CC mammogram of the left breast. 58-year-old patient.
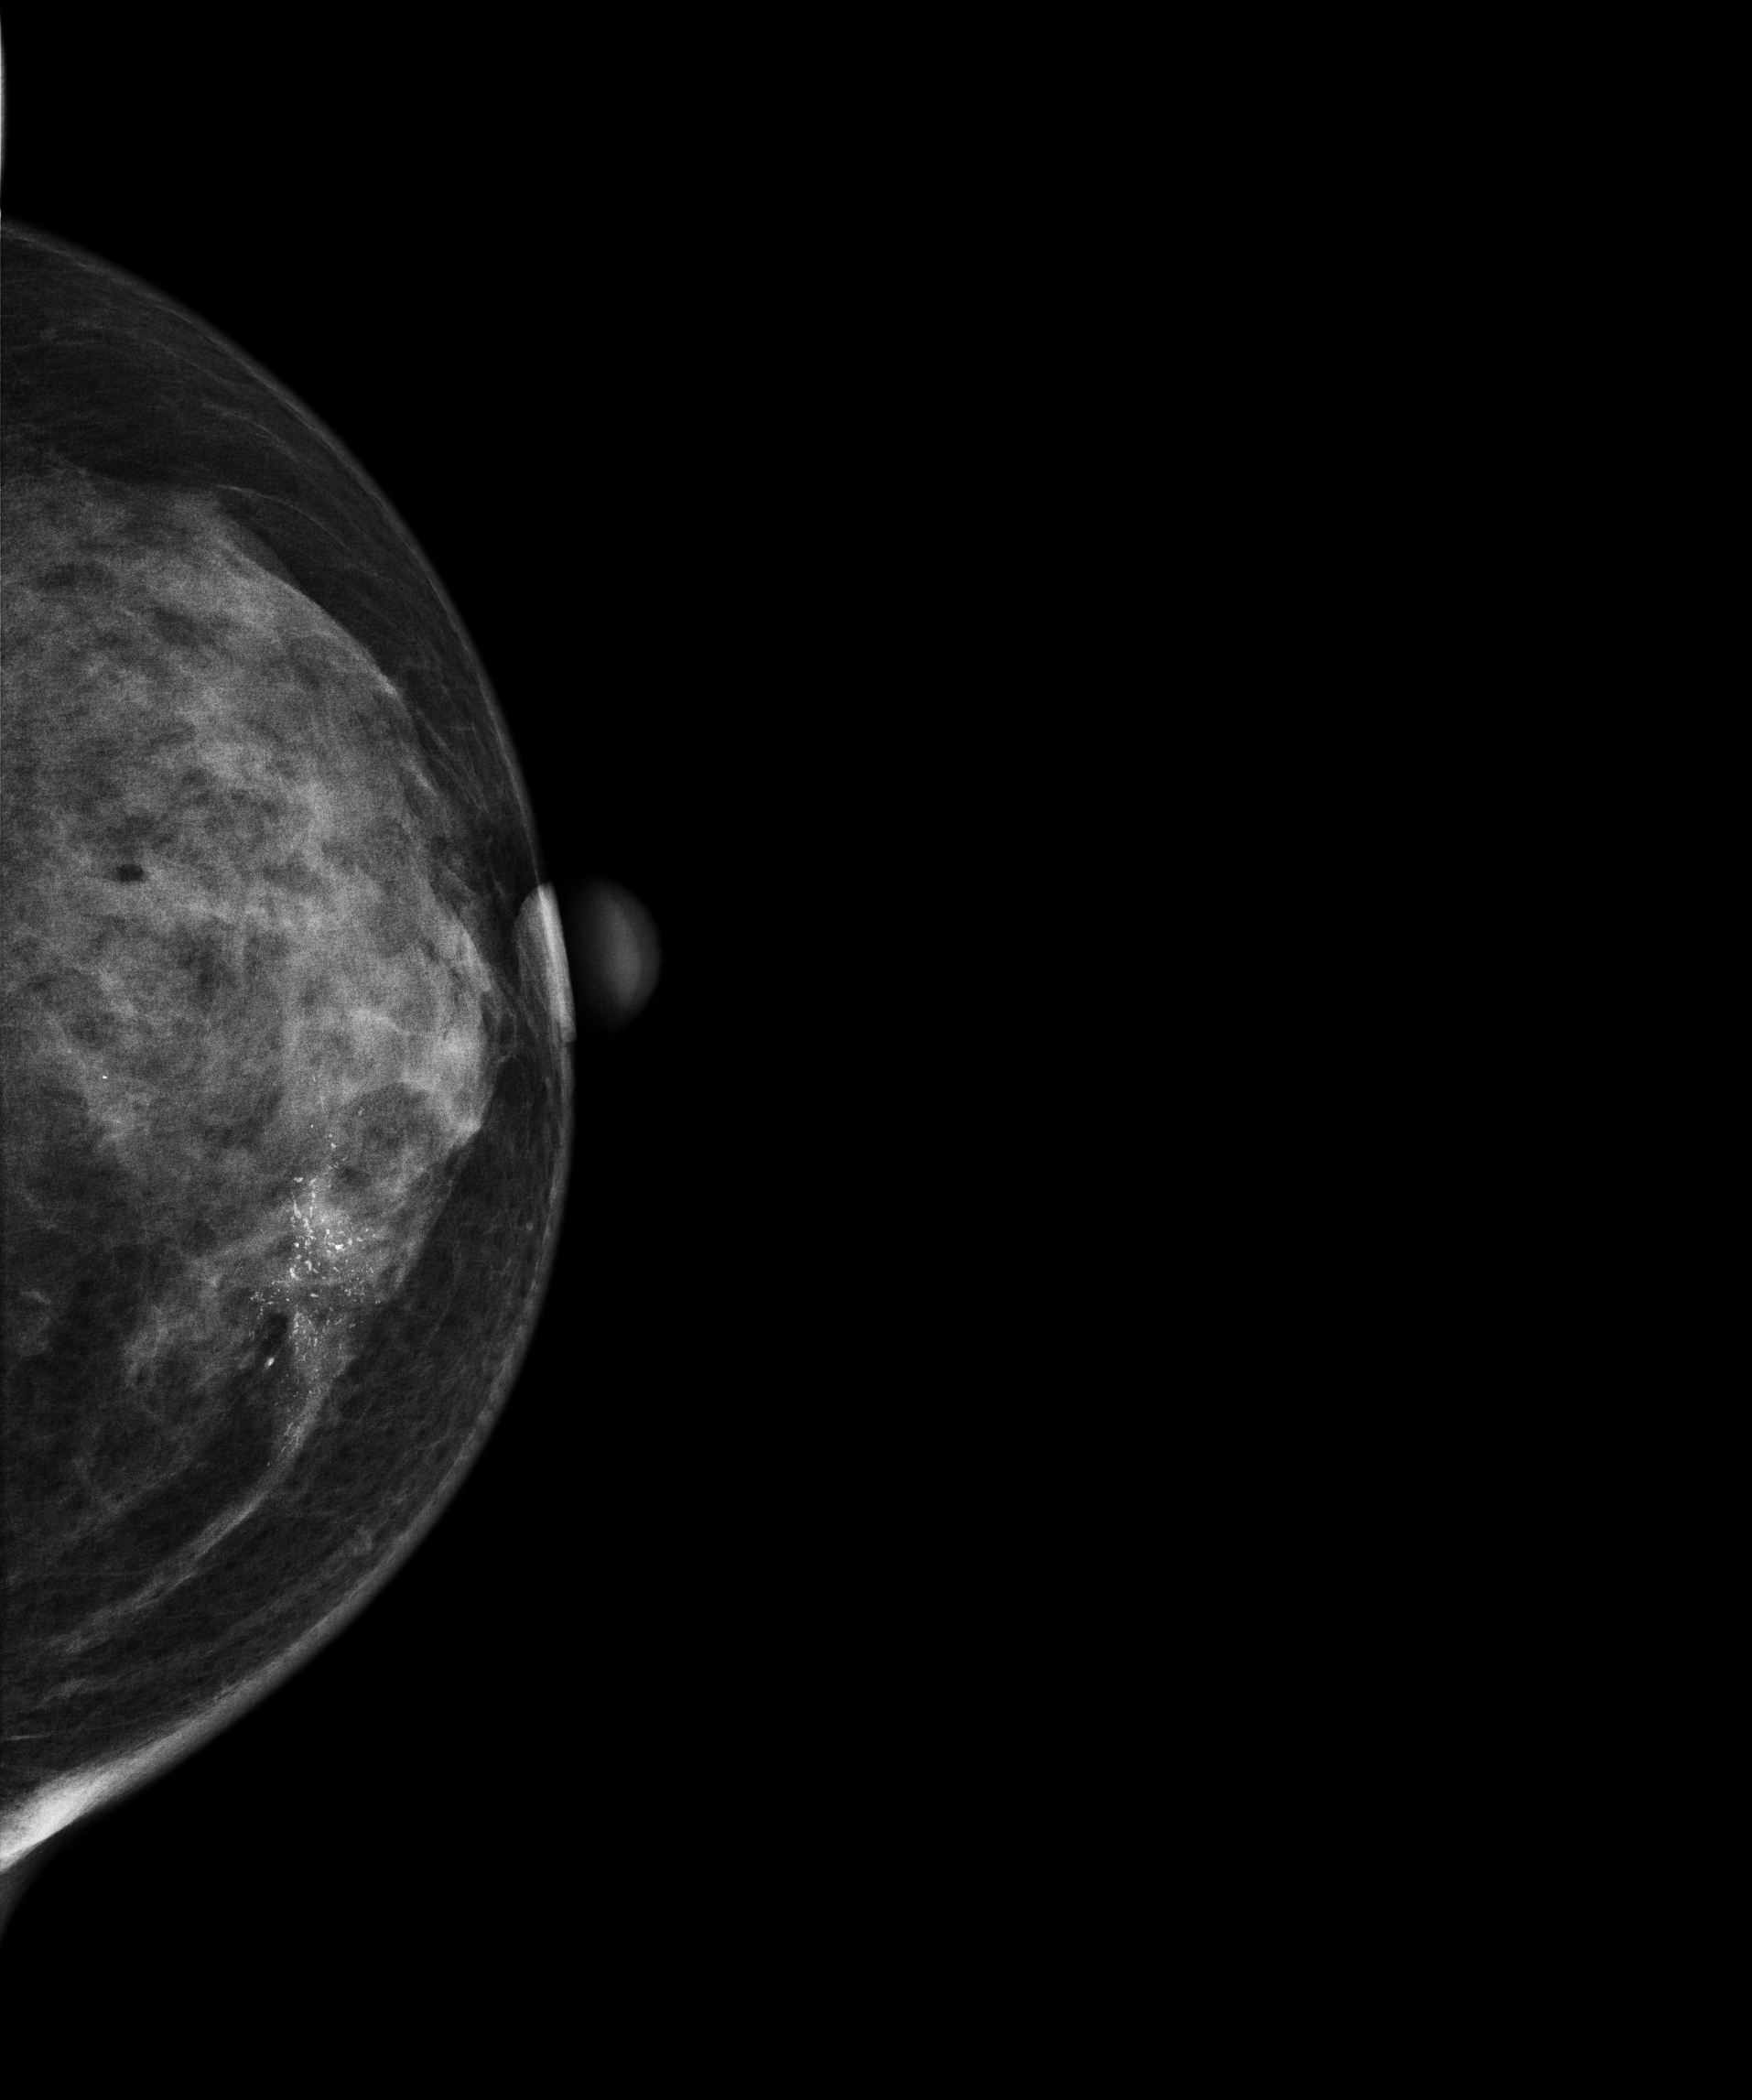
This breast has calcifications, biopsy-confirmed malignant. Molecular subtype: luminal B.